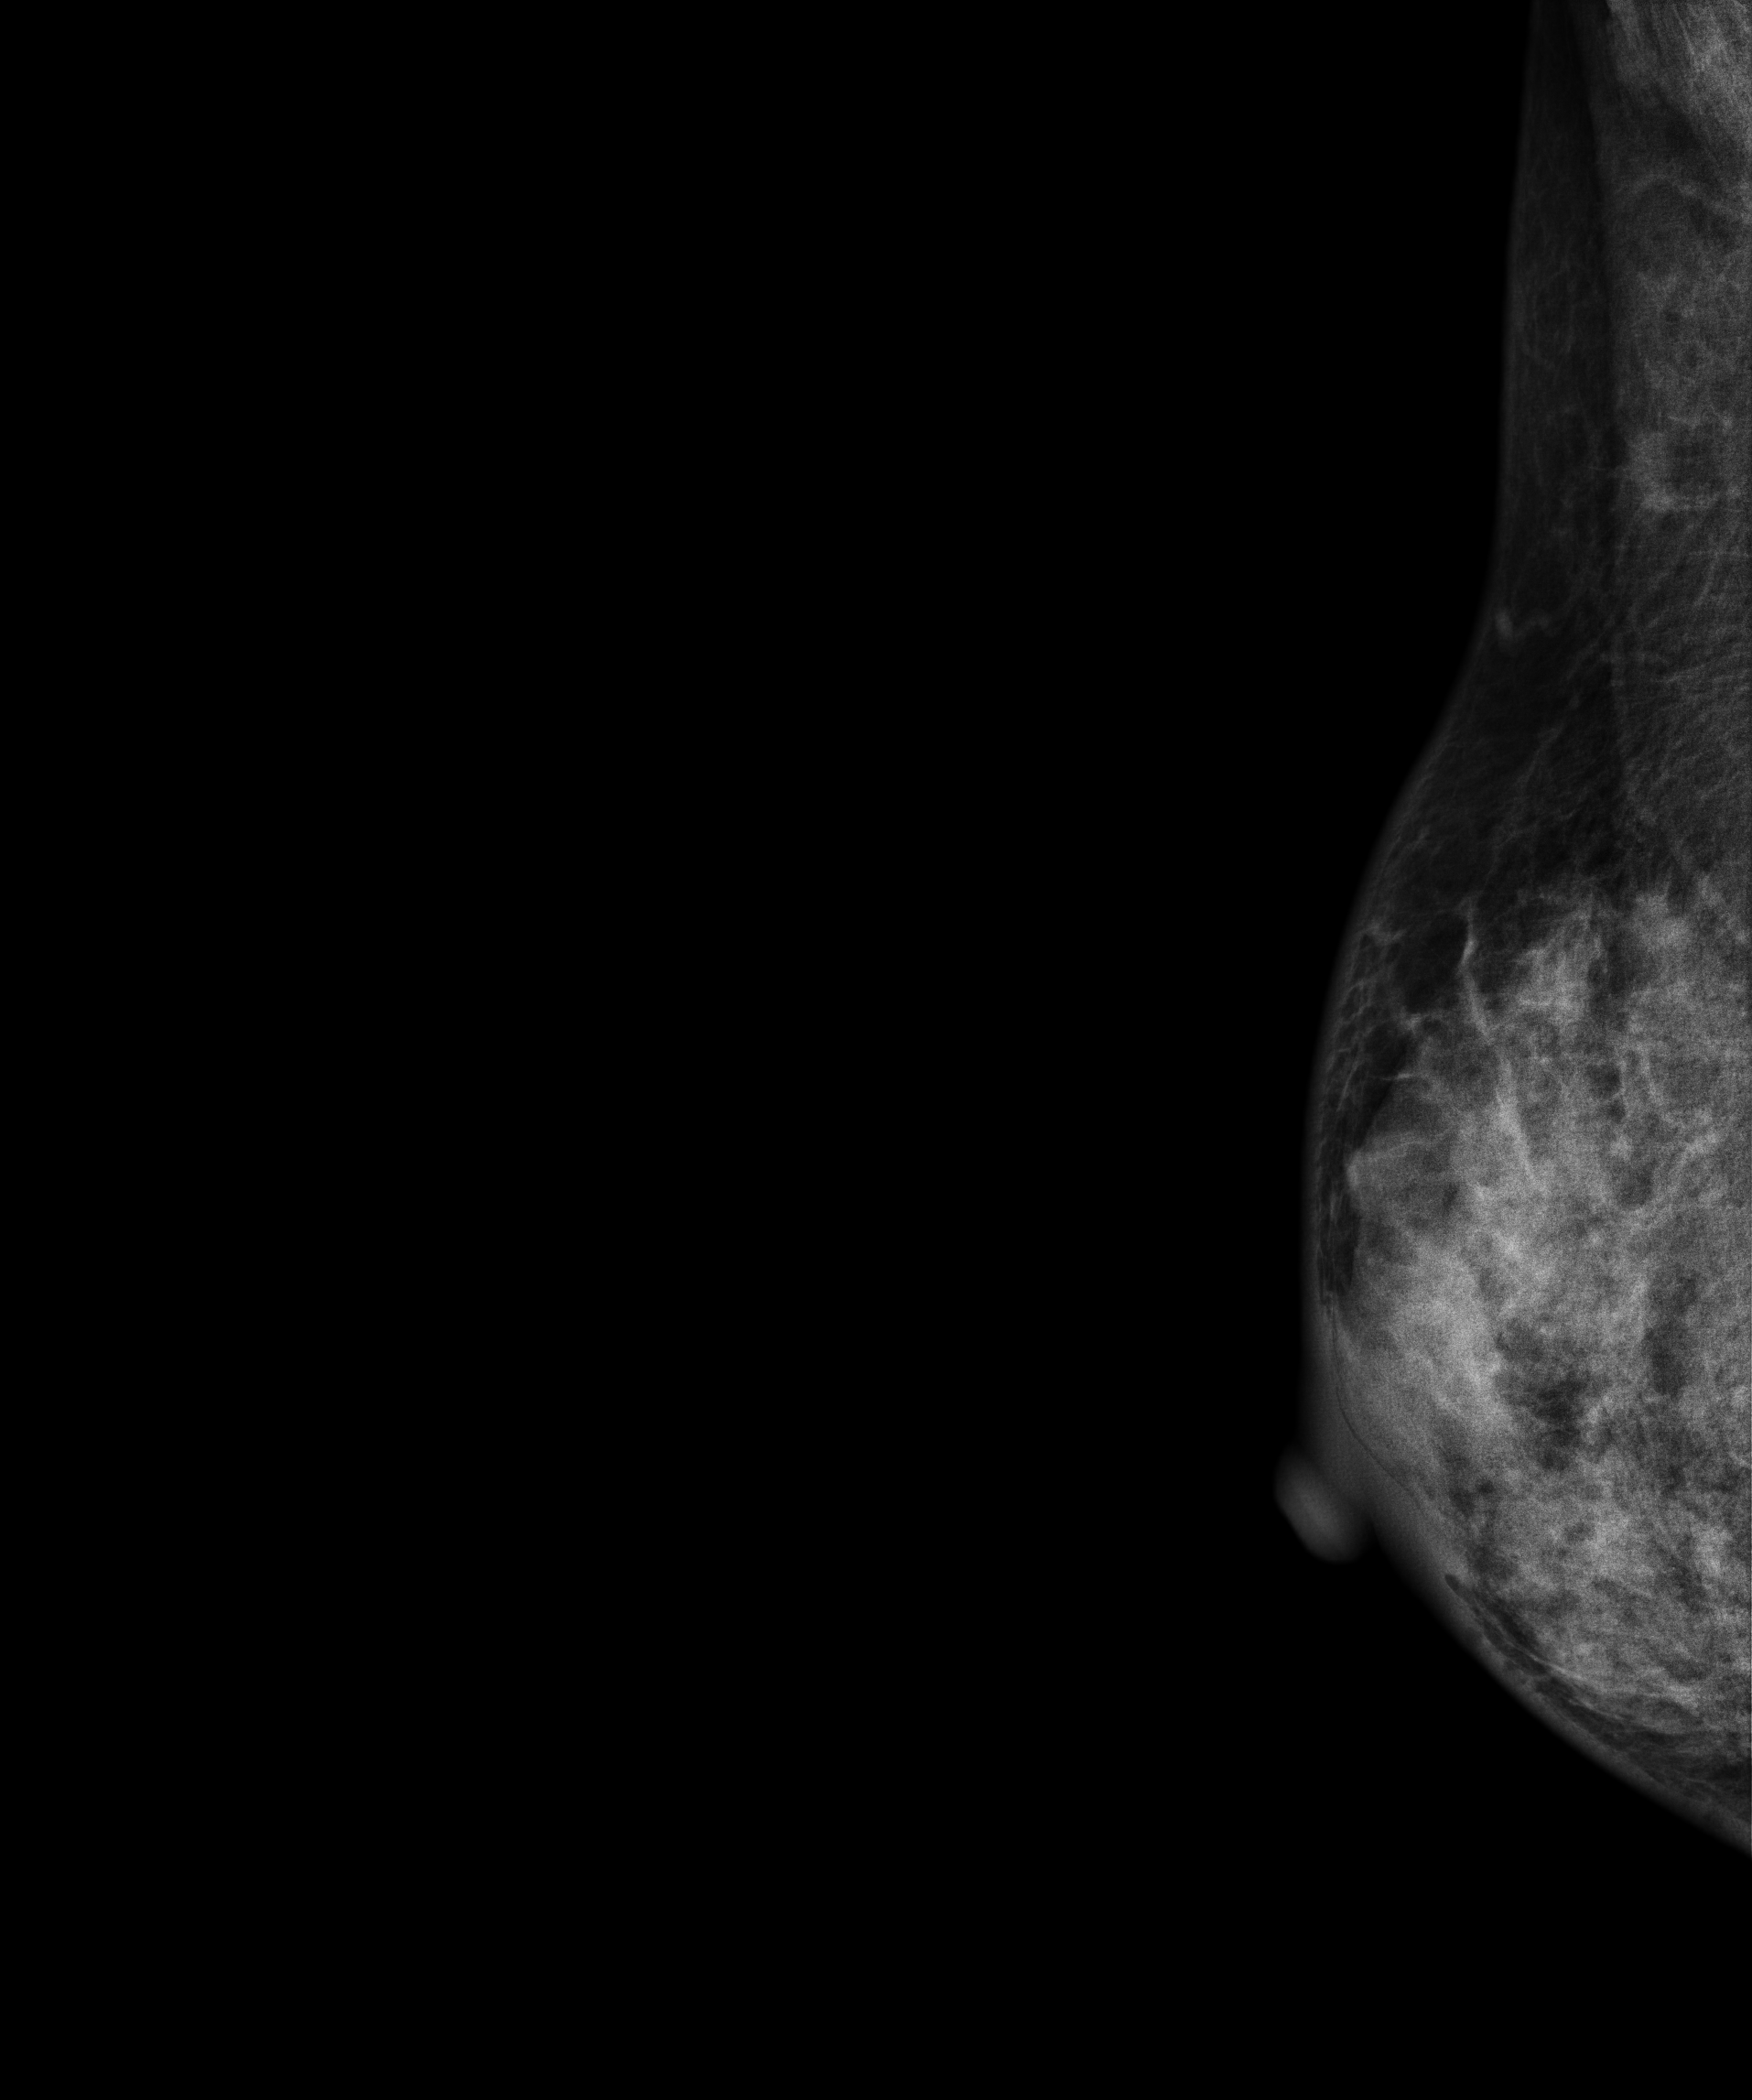
Mammogram, right breast, MLO view. 47-year-old patient.
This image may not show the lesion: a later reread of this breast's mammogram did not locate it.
This breast has a mass, pathology-confirmed malignant. Molecular subtype: triple-negative.